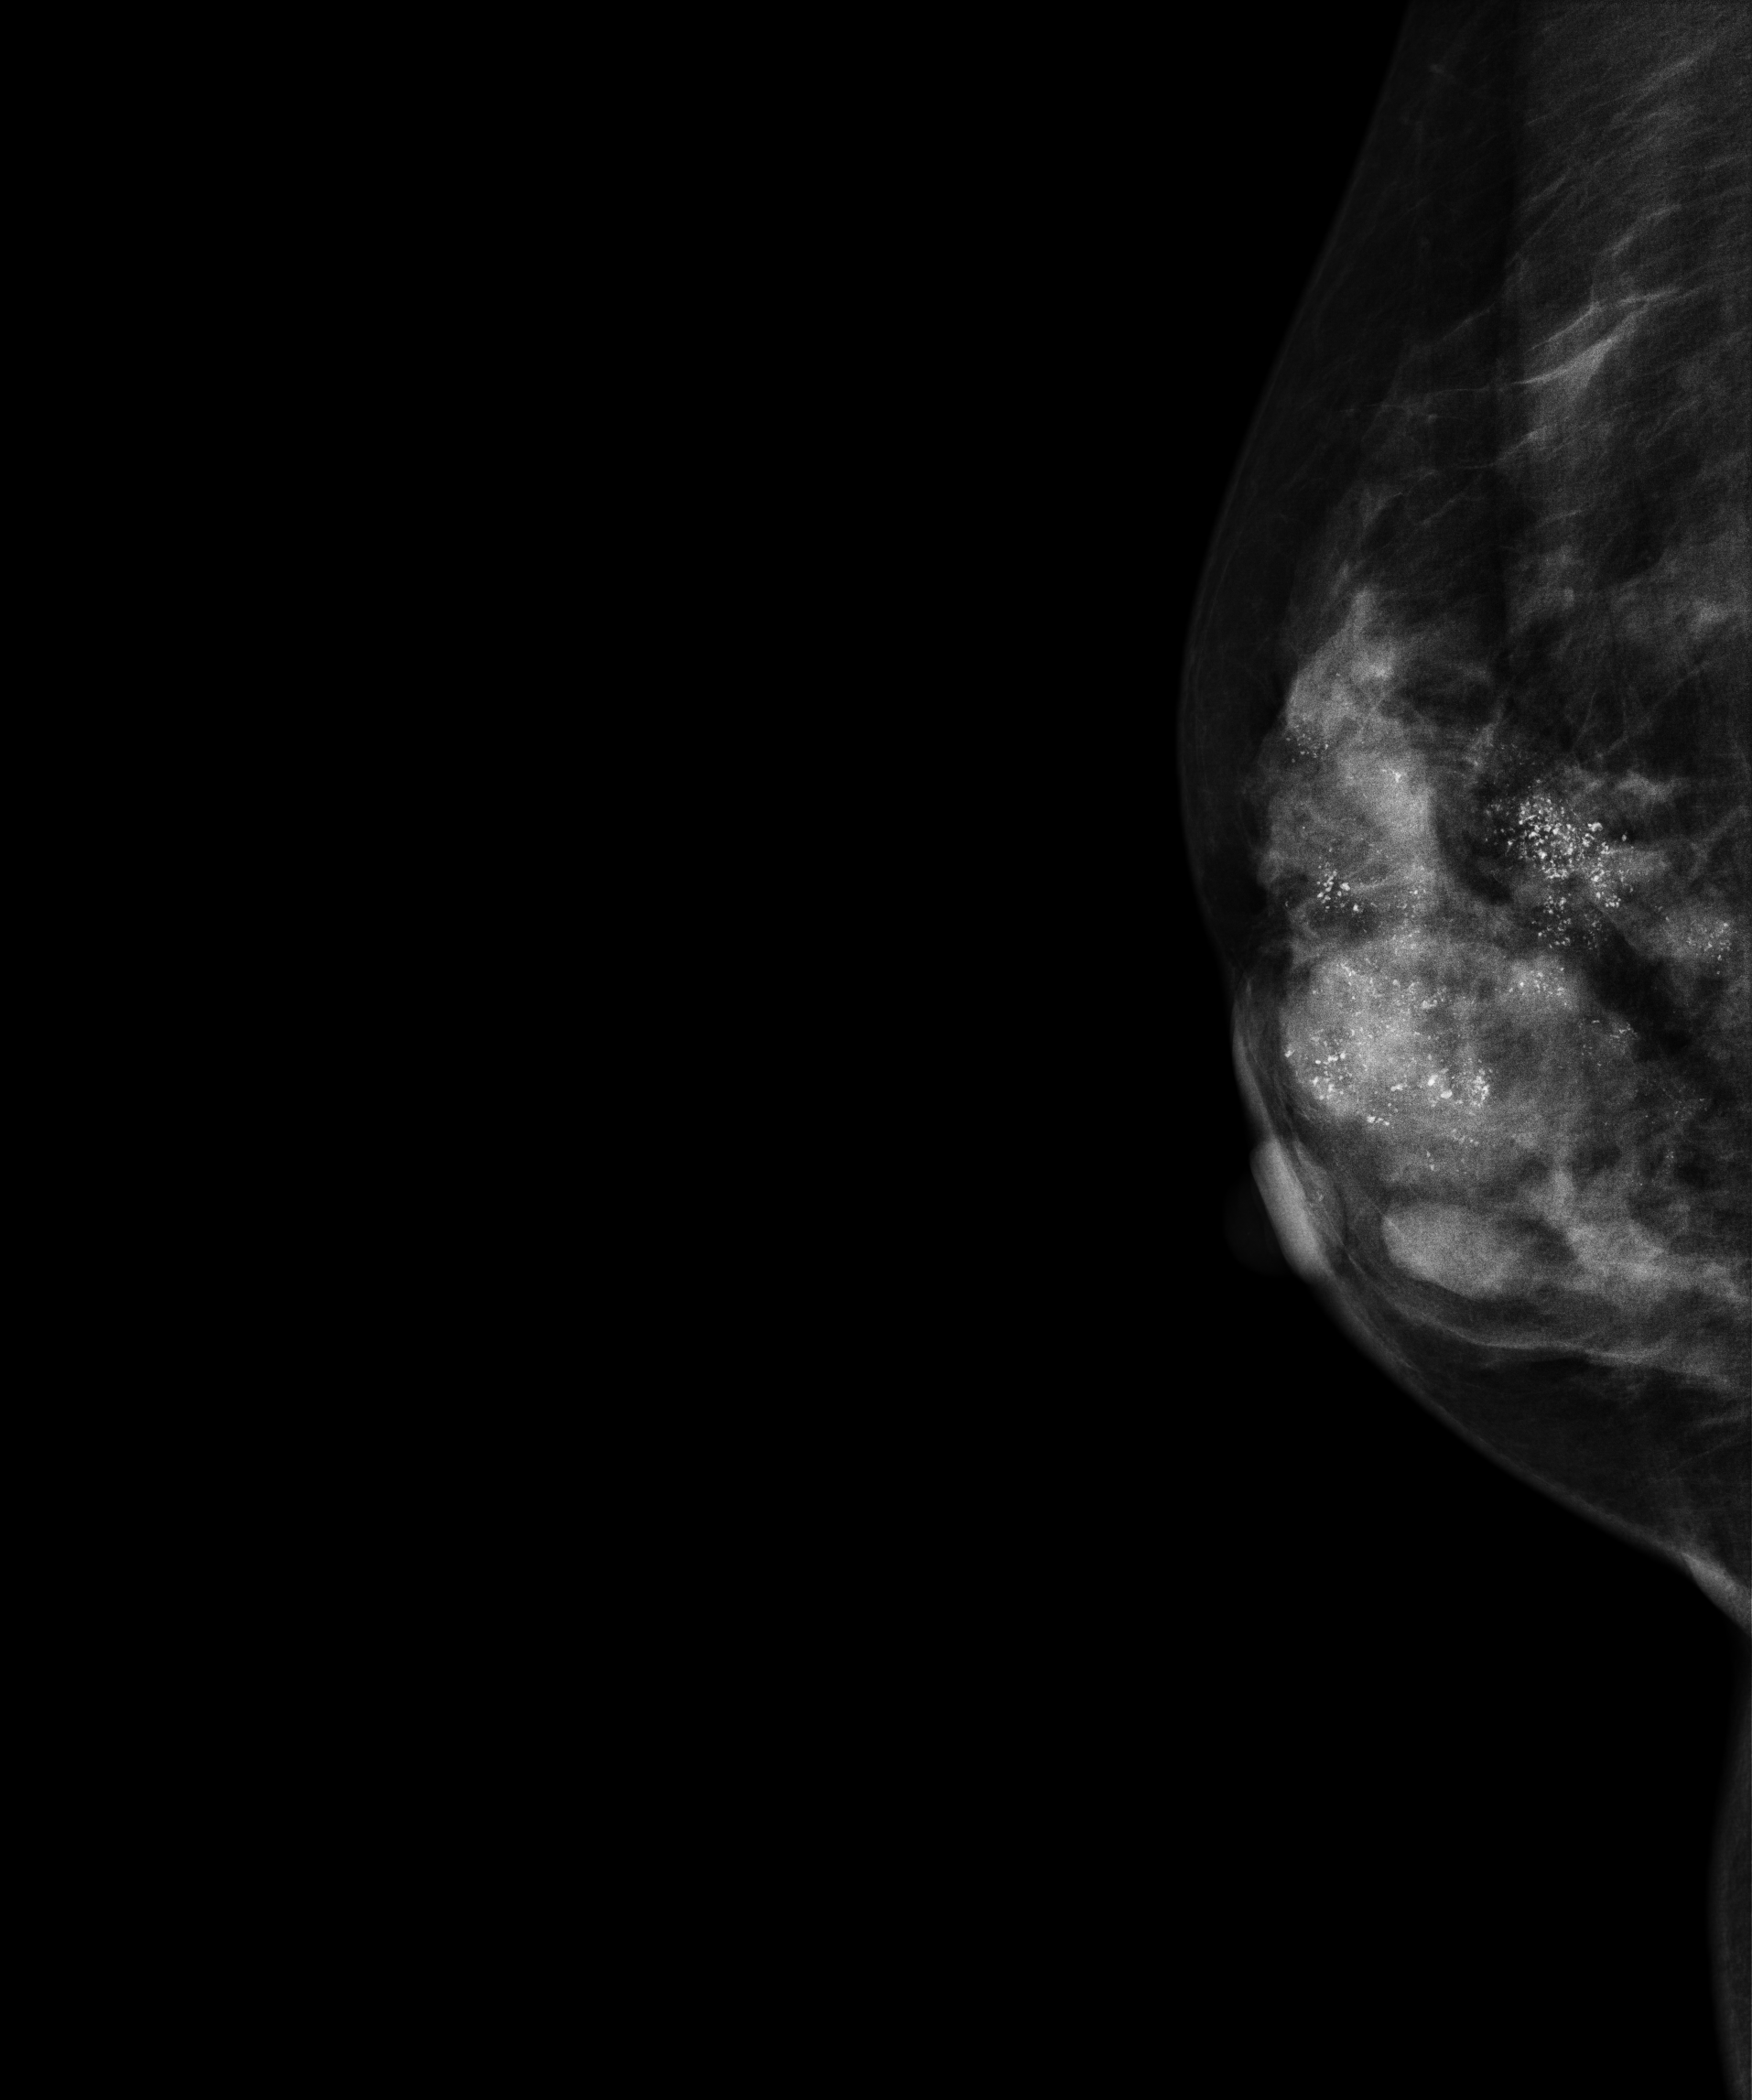
Right-breast mammogram, medio-lateral oblique. 39-year-old patient.
This breast has a mass and calcifications, biopsy-confirmed malignant.